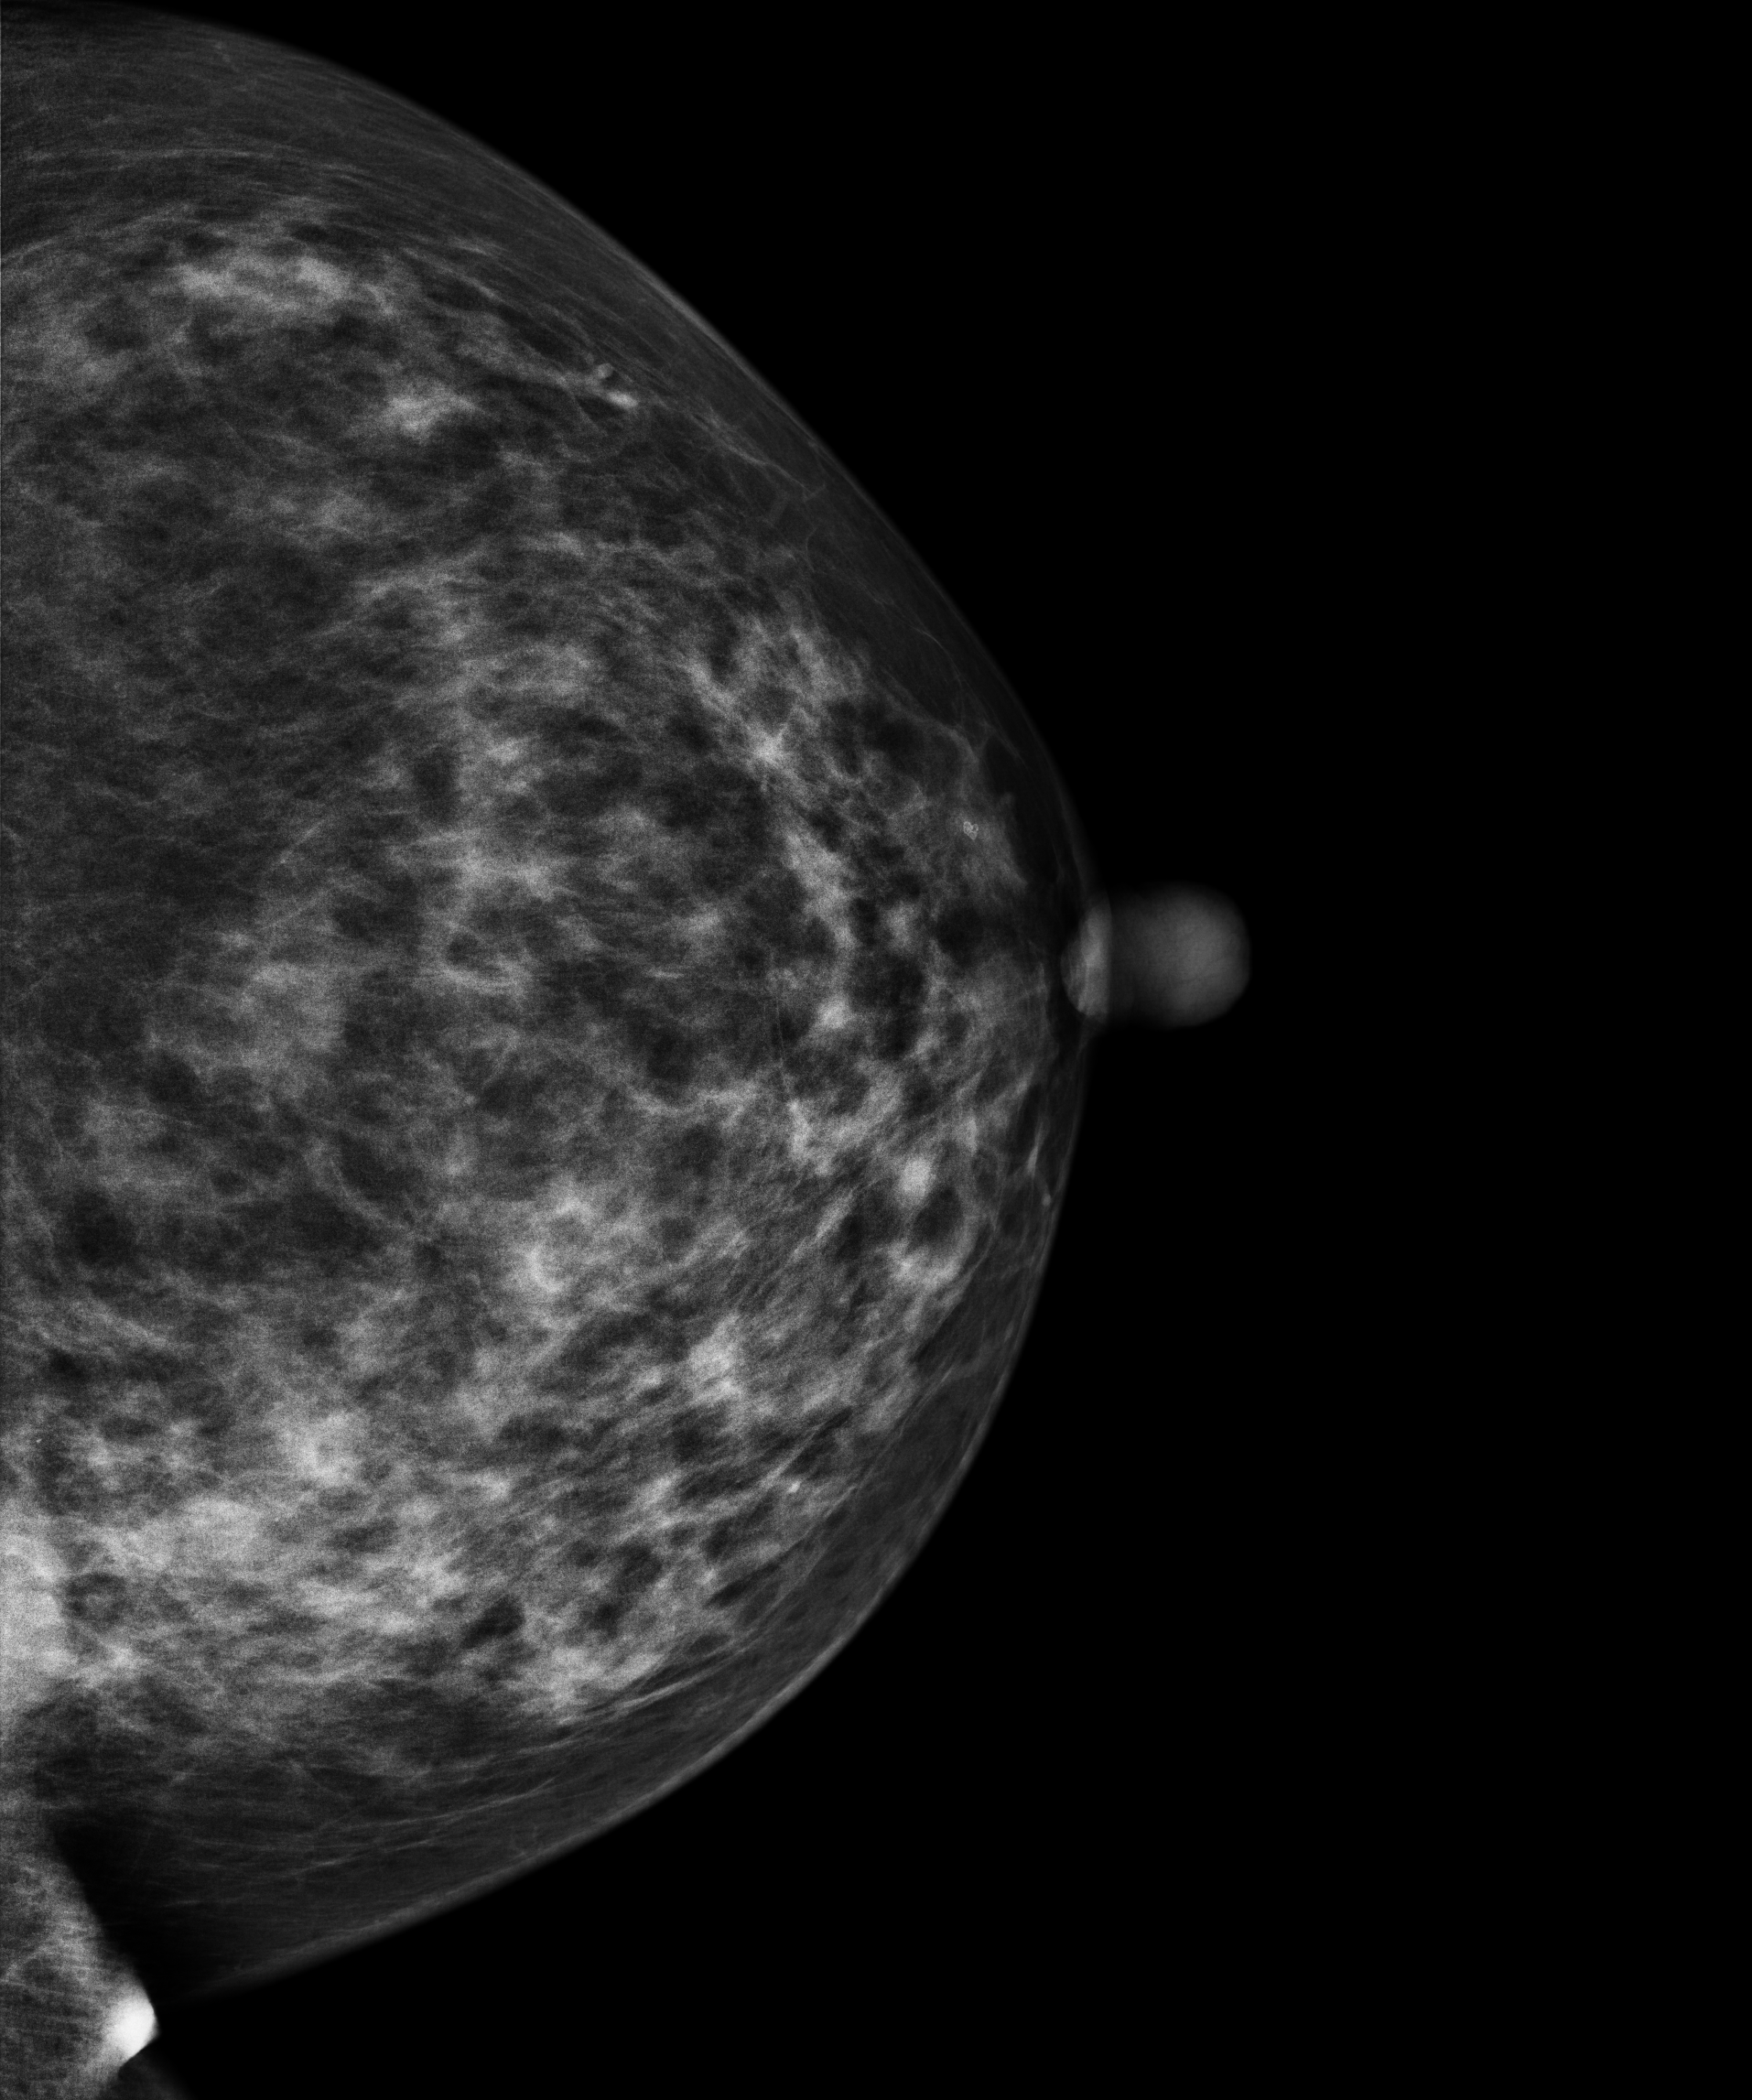
Mammogram — left CC. 57 y/o patient.
This breast has a mass, biopsy-proven malignant. Molecular subtype: HER2-enriched.